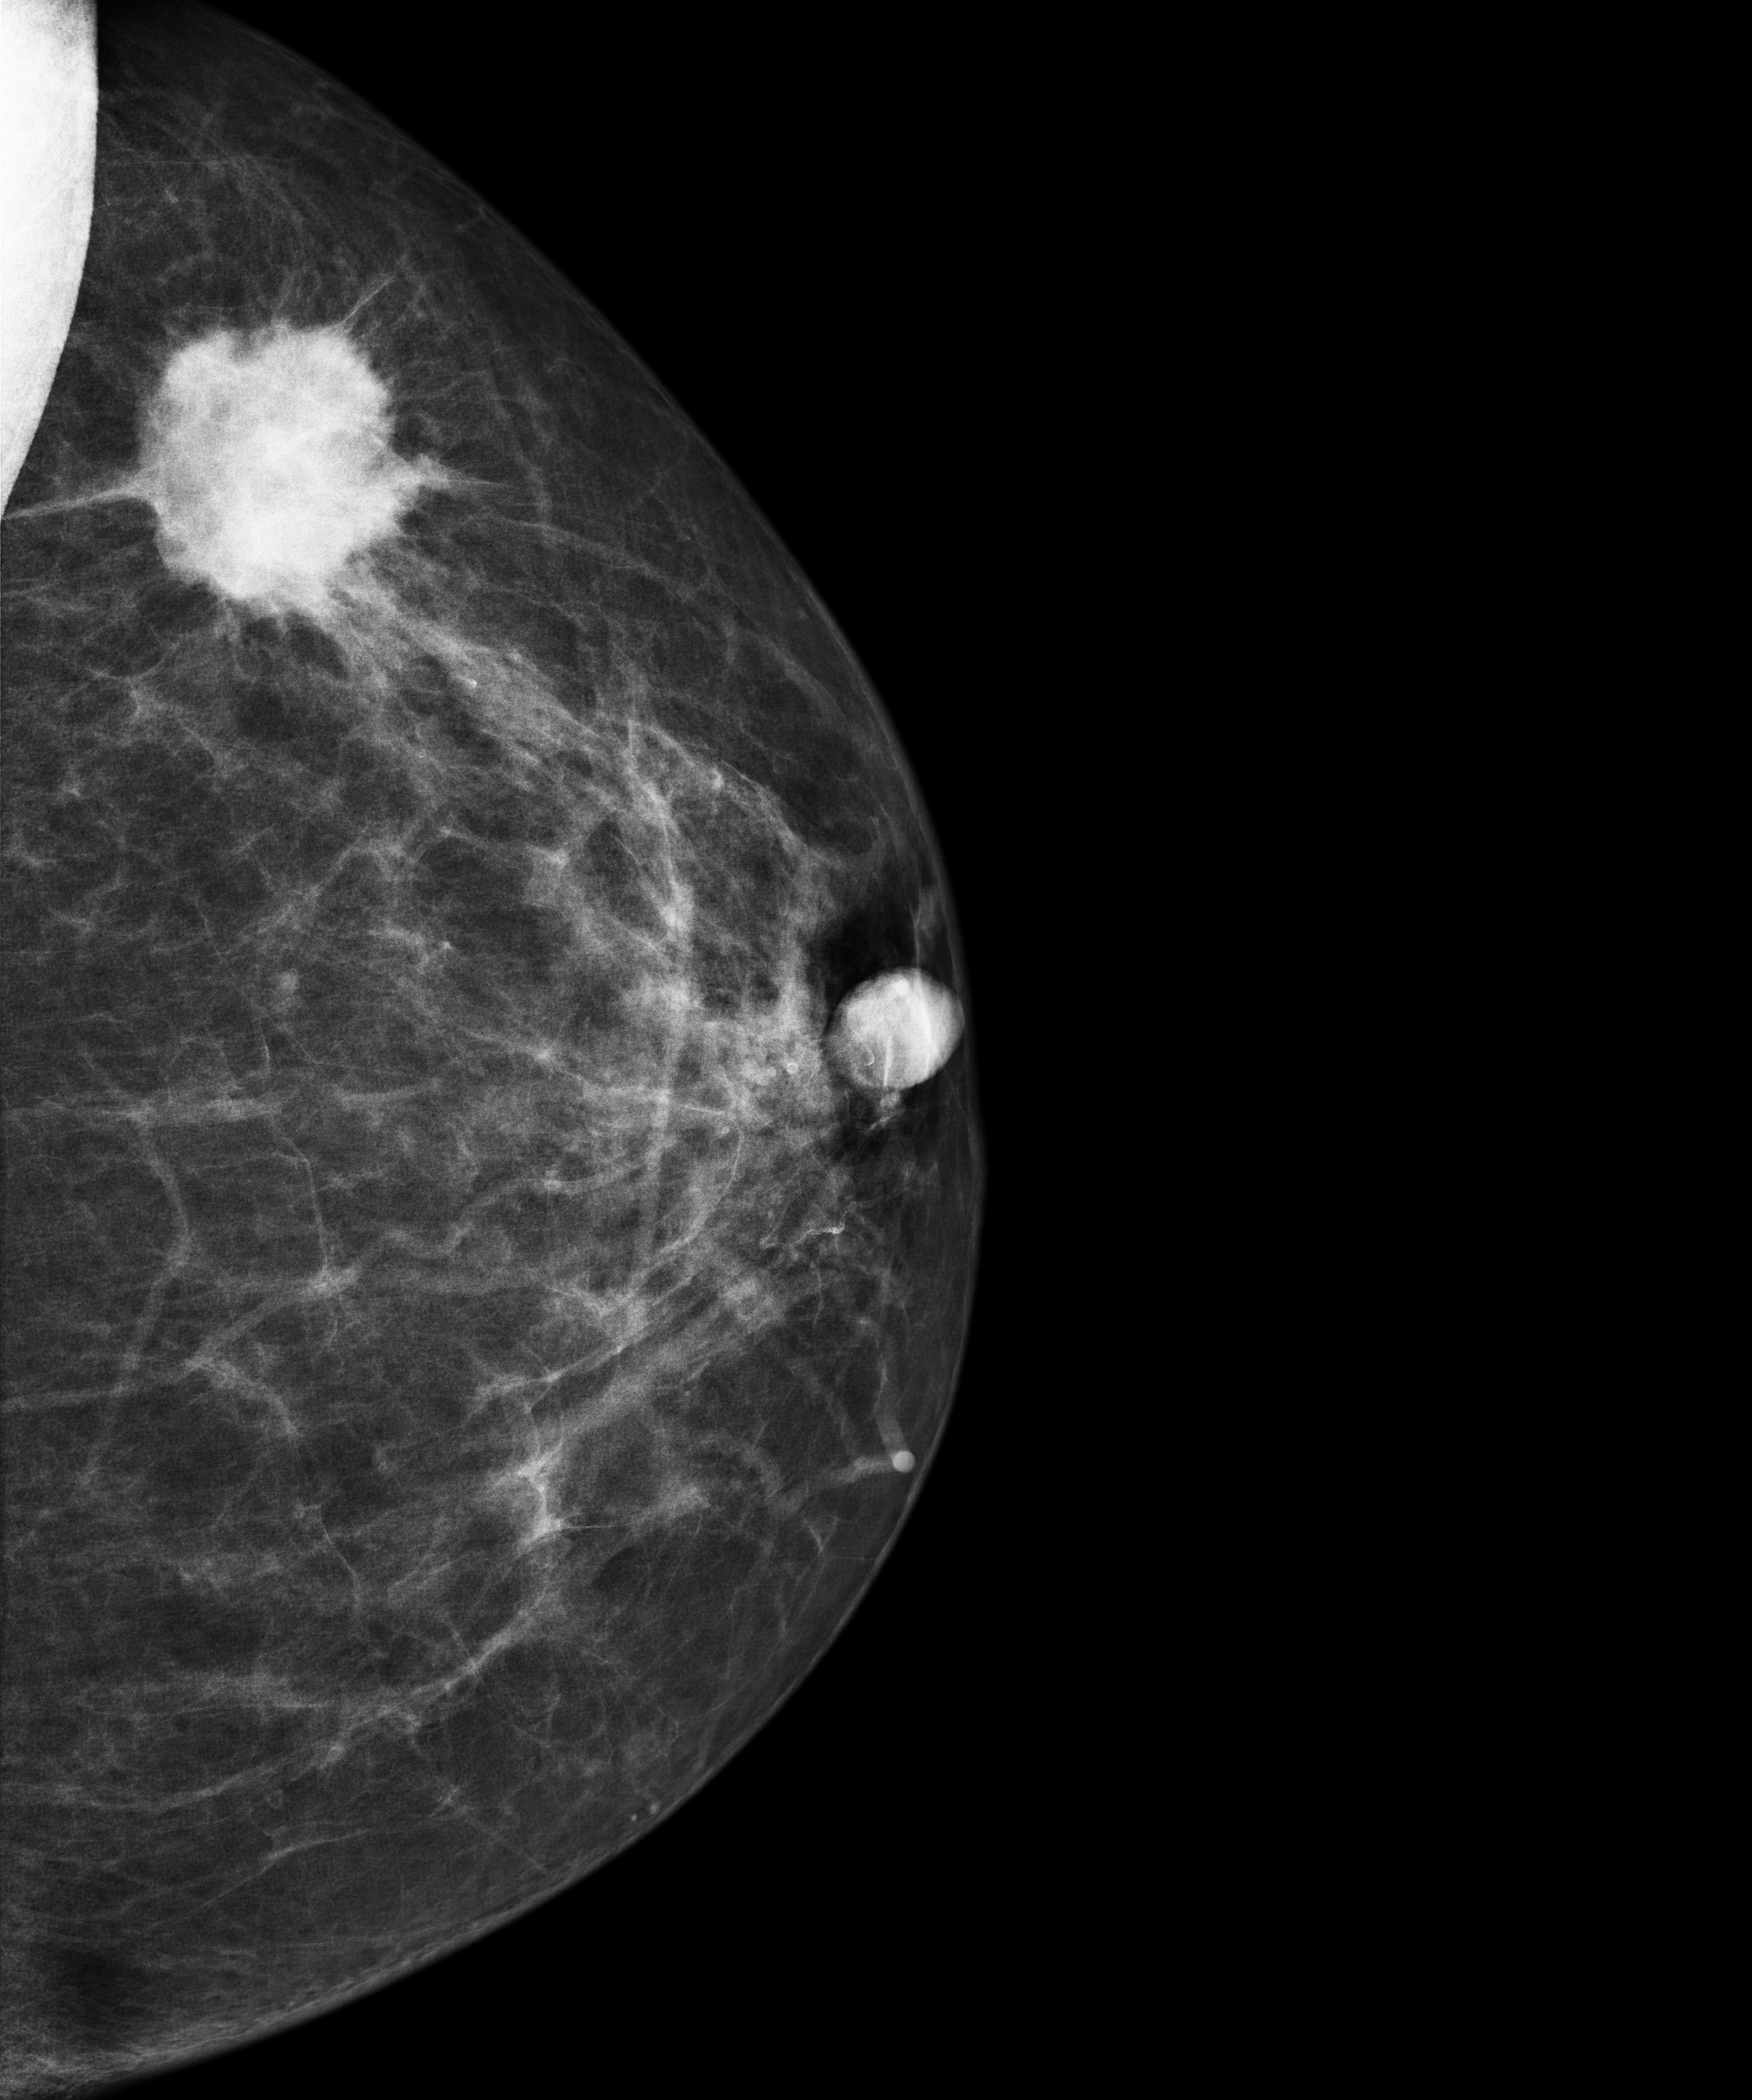
Left-breast mammogram, cranio-caudal. Patient age 66.
This breast has a mass, biopsy-proven malignant. Molecular subtype: luminal B.